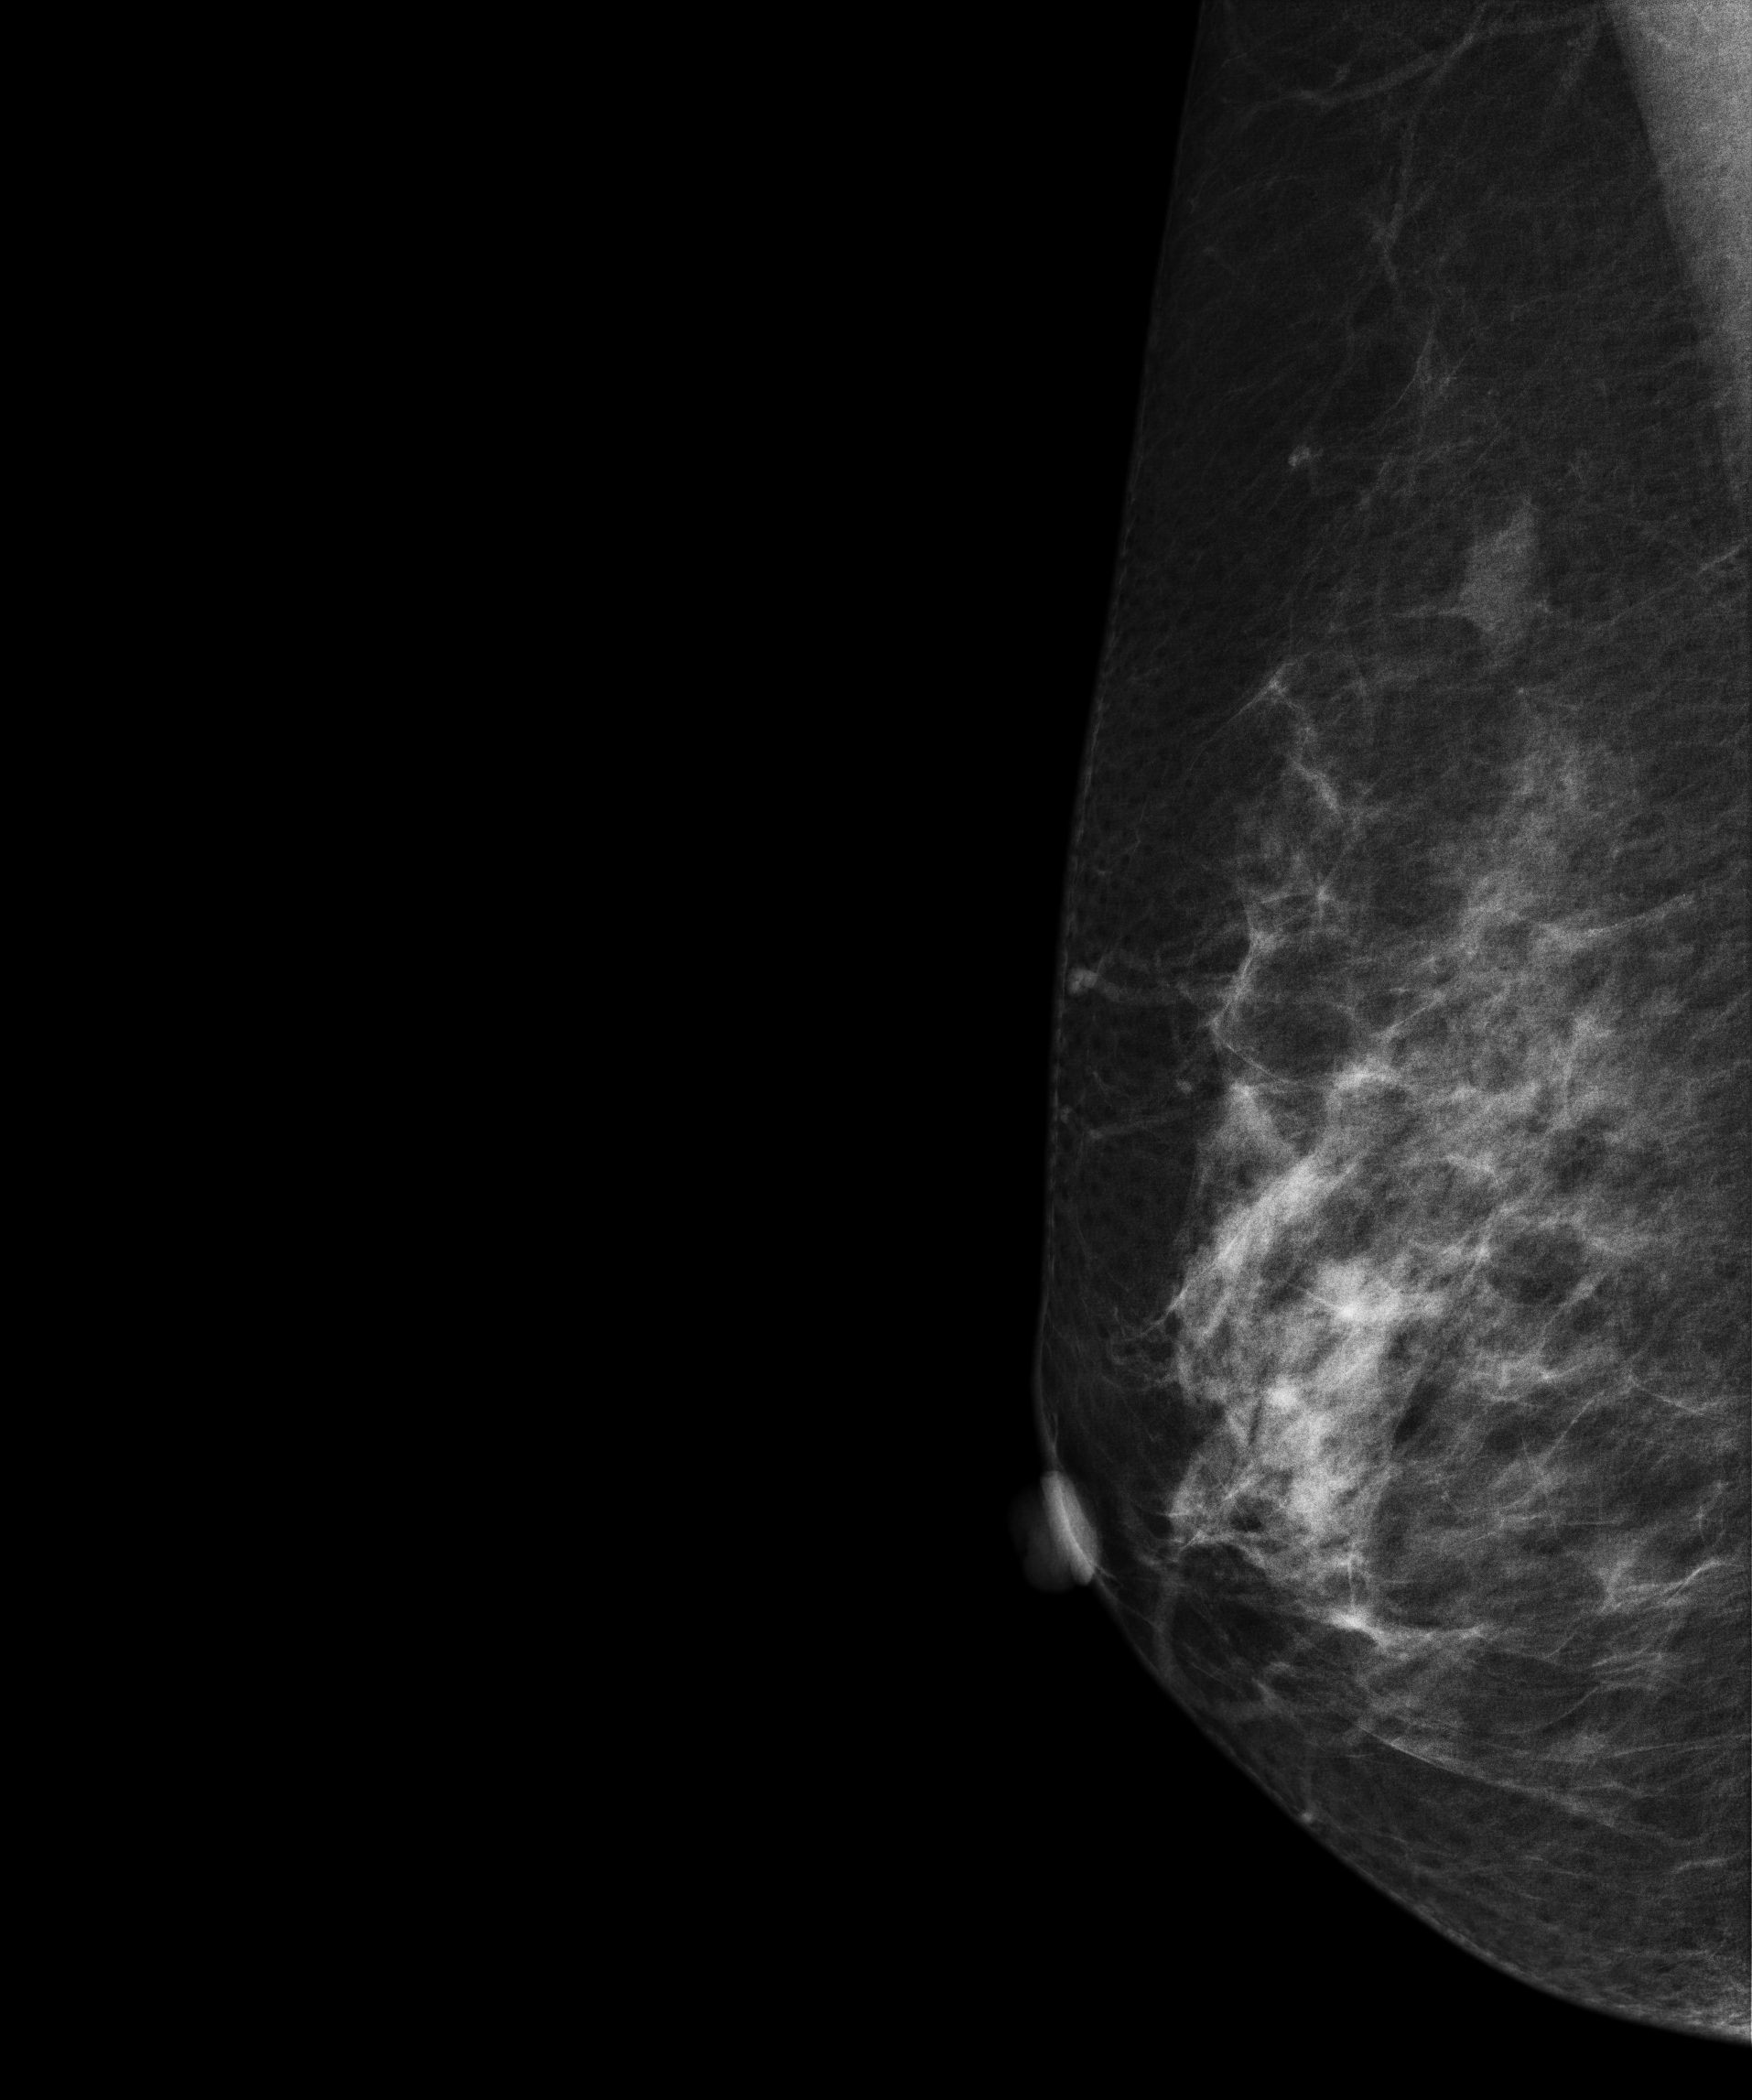
Digital mammography. Right breast, MLO projection. 31 y/o patient.
Contralateral breast — no documented abnormality on this side.